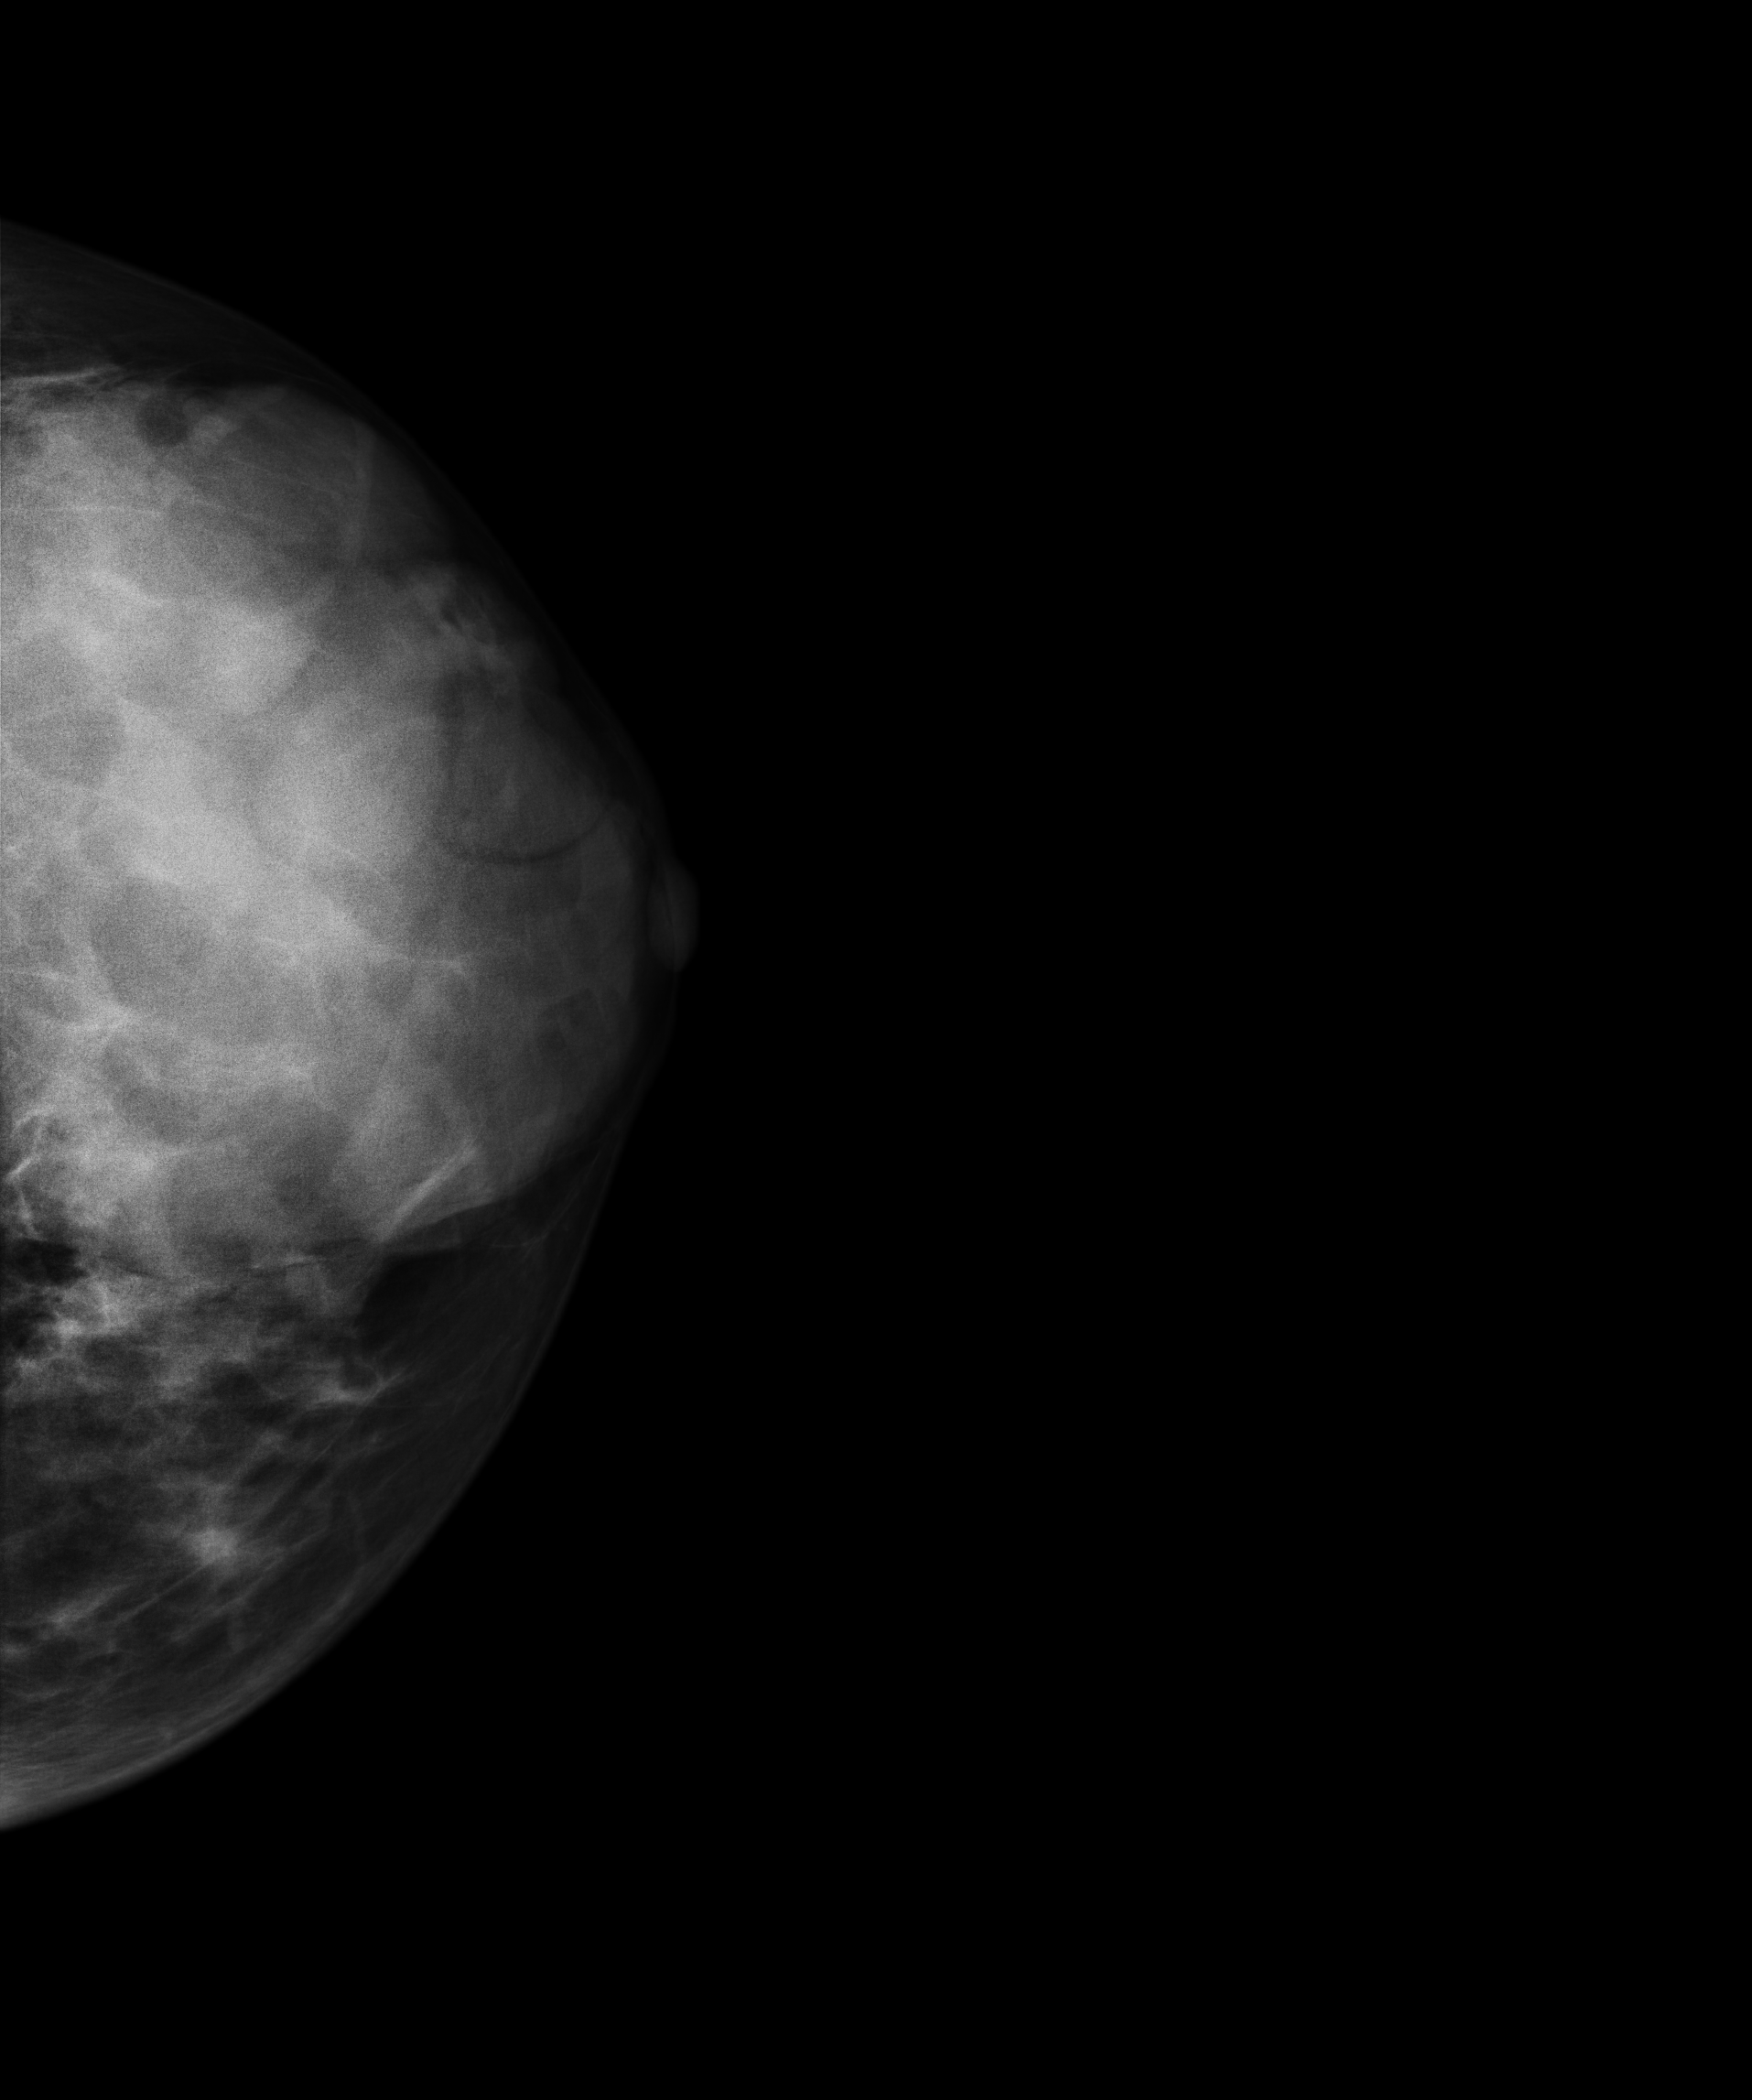
Left-breast mammogram, CC. 47-year-old patient.
This breast has a mass, biopsy-confirmed benign.